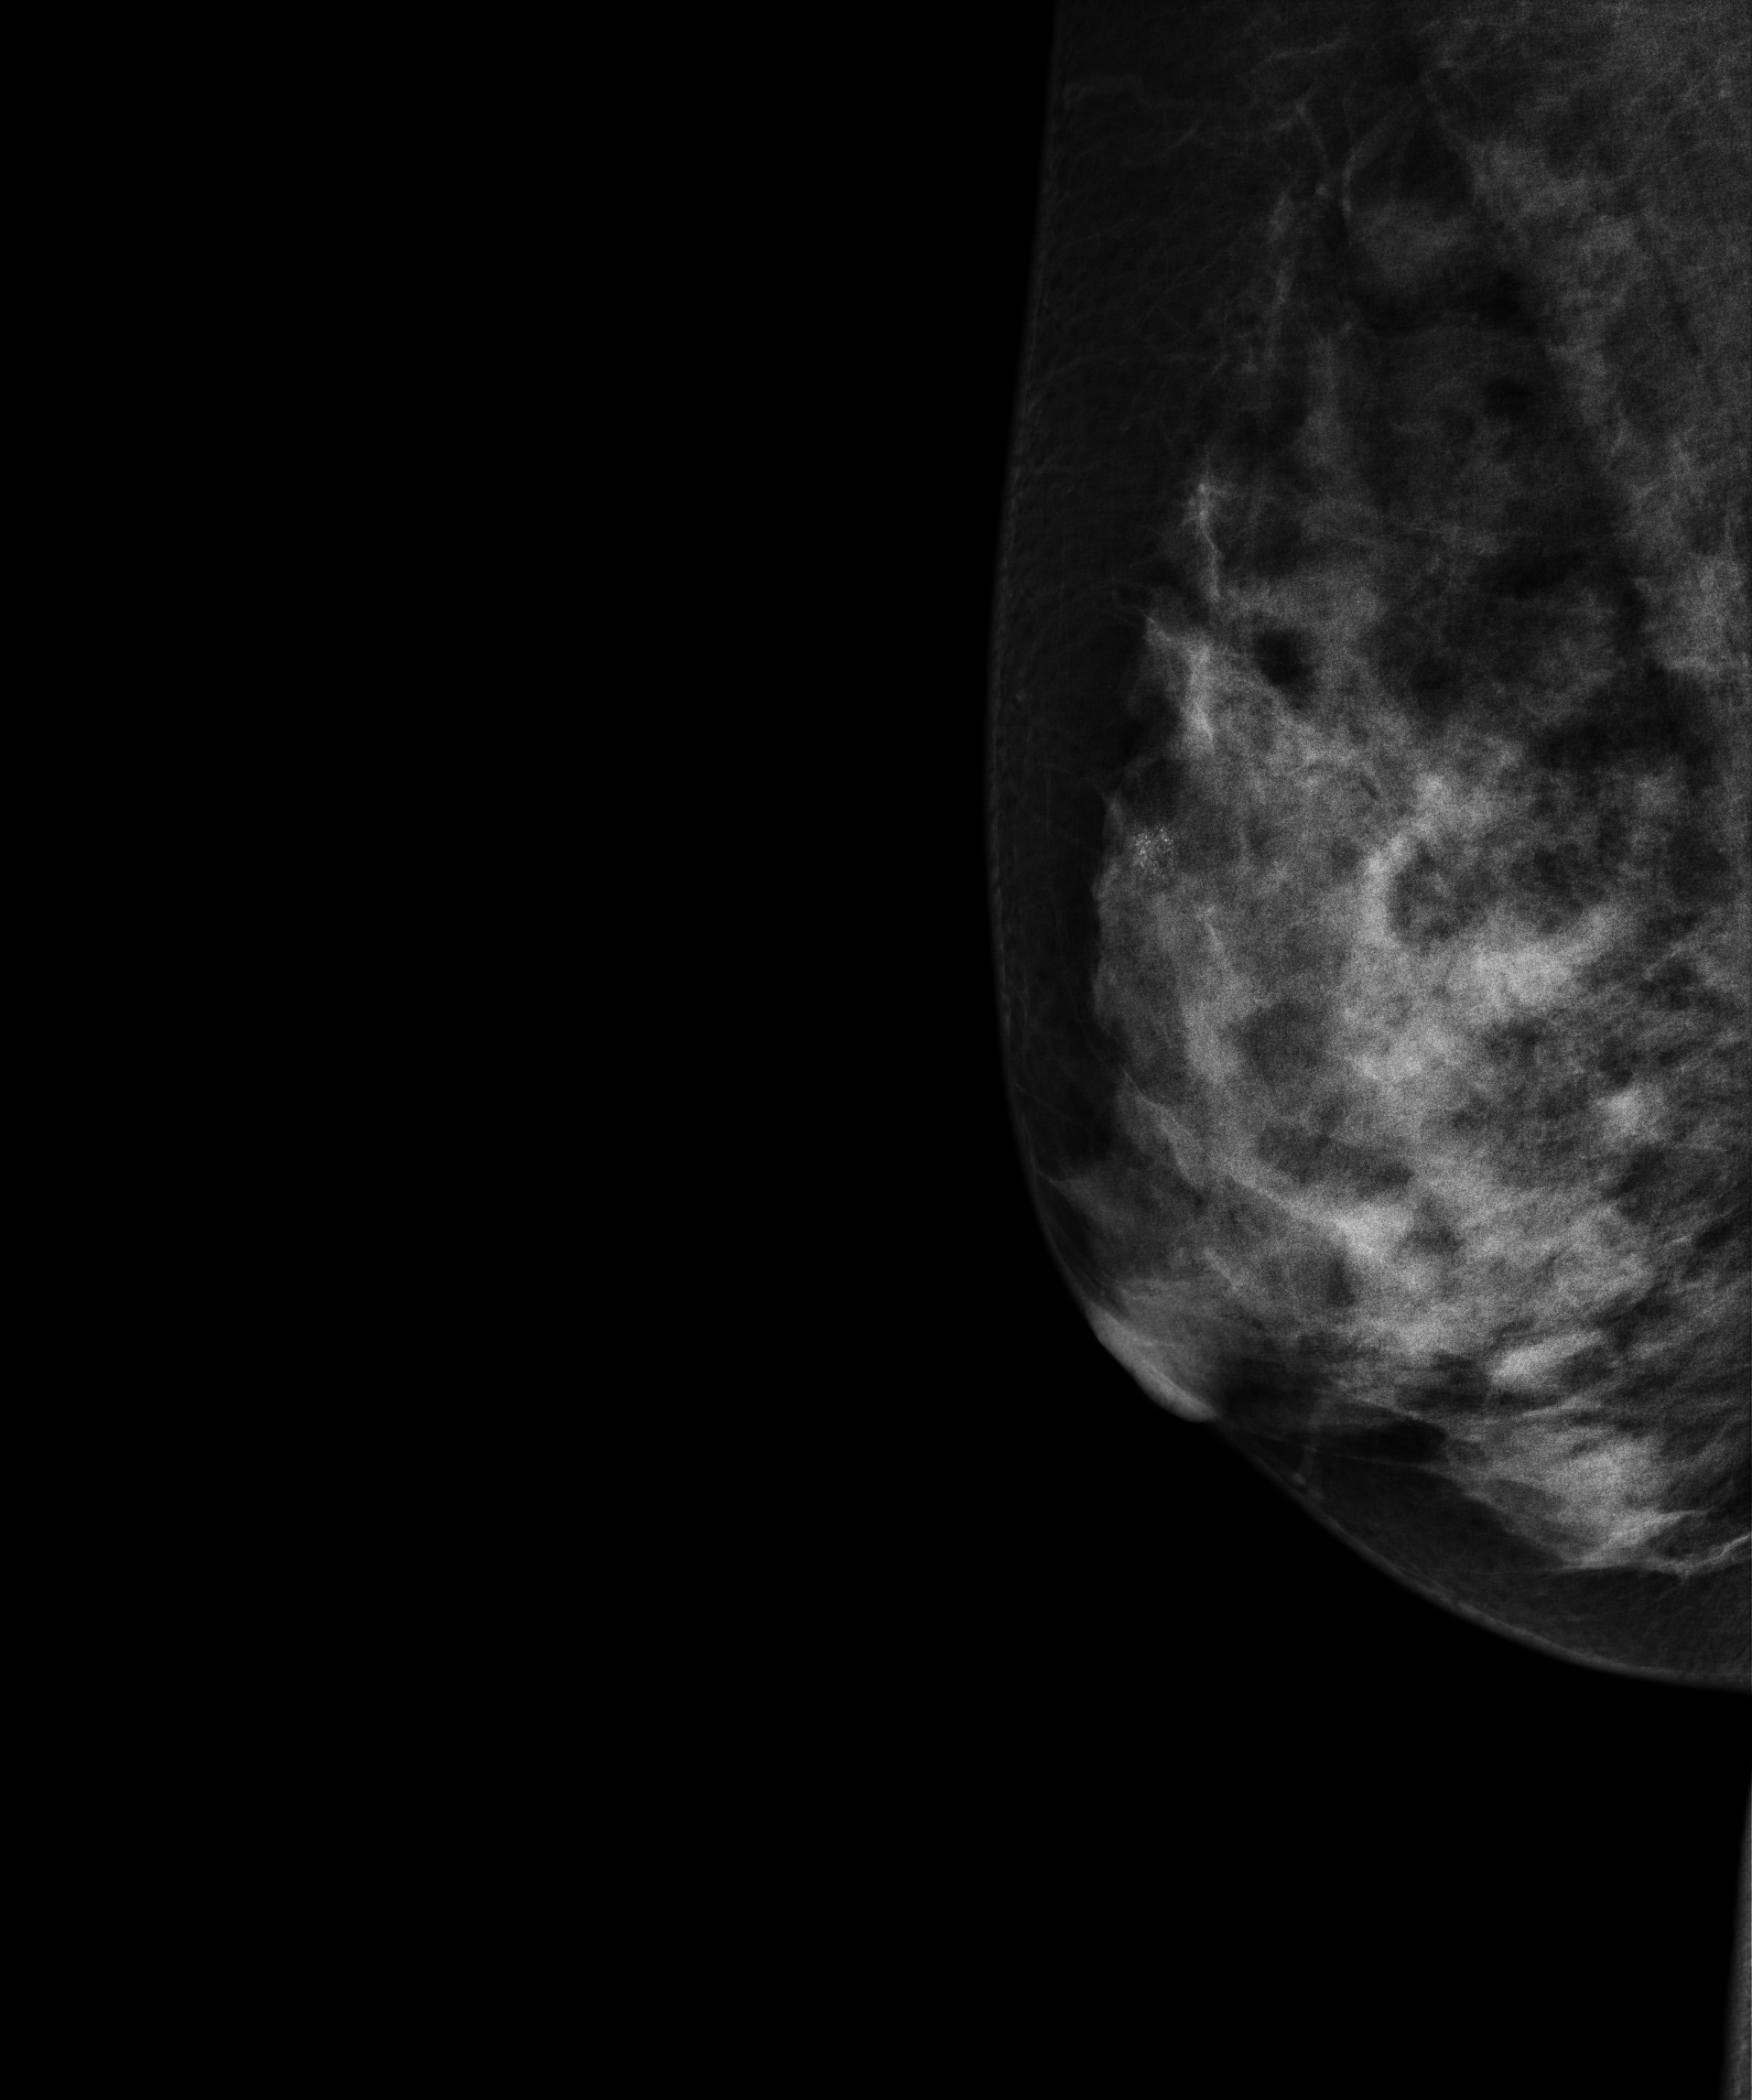
Digital mammography. Right breast, medio-lateral oblique projection. Patient age 52.
This breast has a mass and calcifications, biopsy-proven malignant.